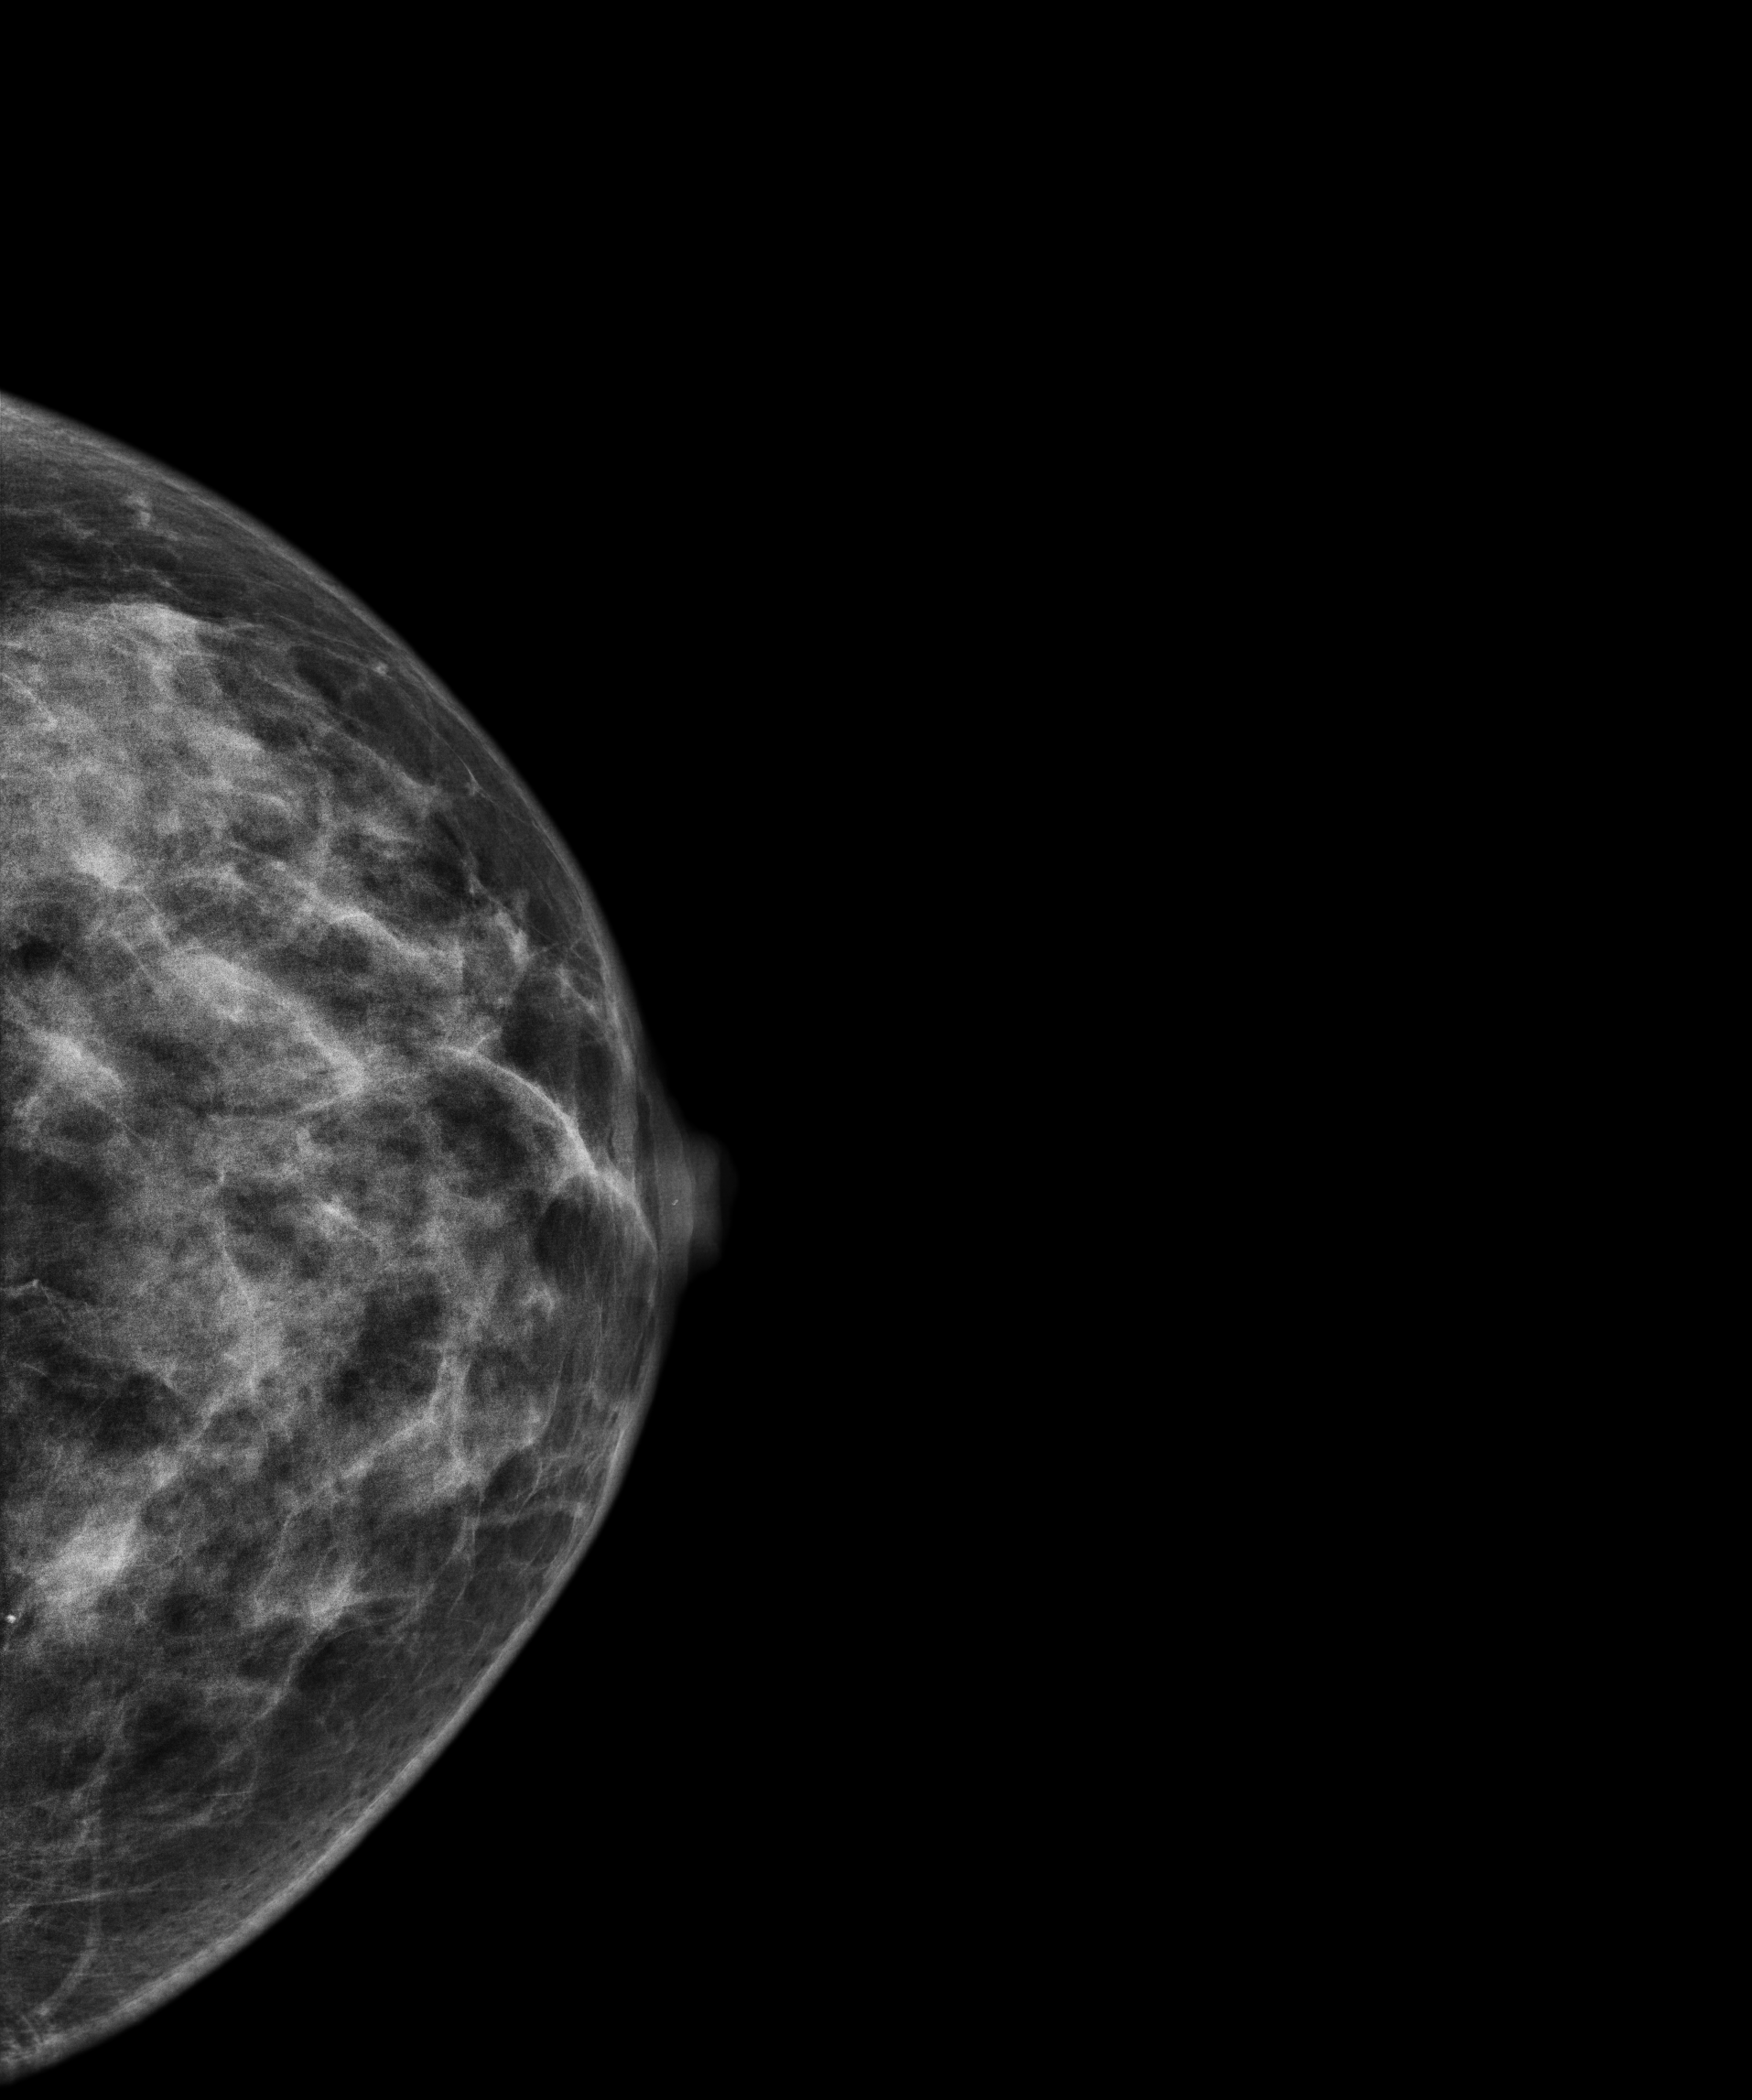
Mammogram, left breast, cranio-caudal view. 50 y/o patient.
This breast has a mass, biopsy-confirmed malignant.